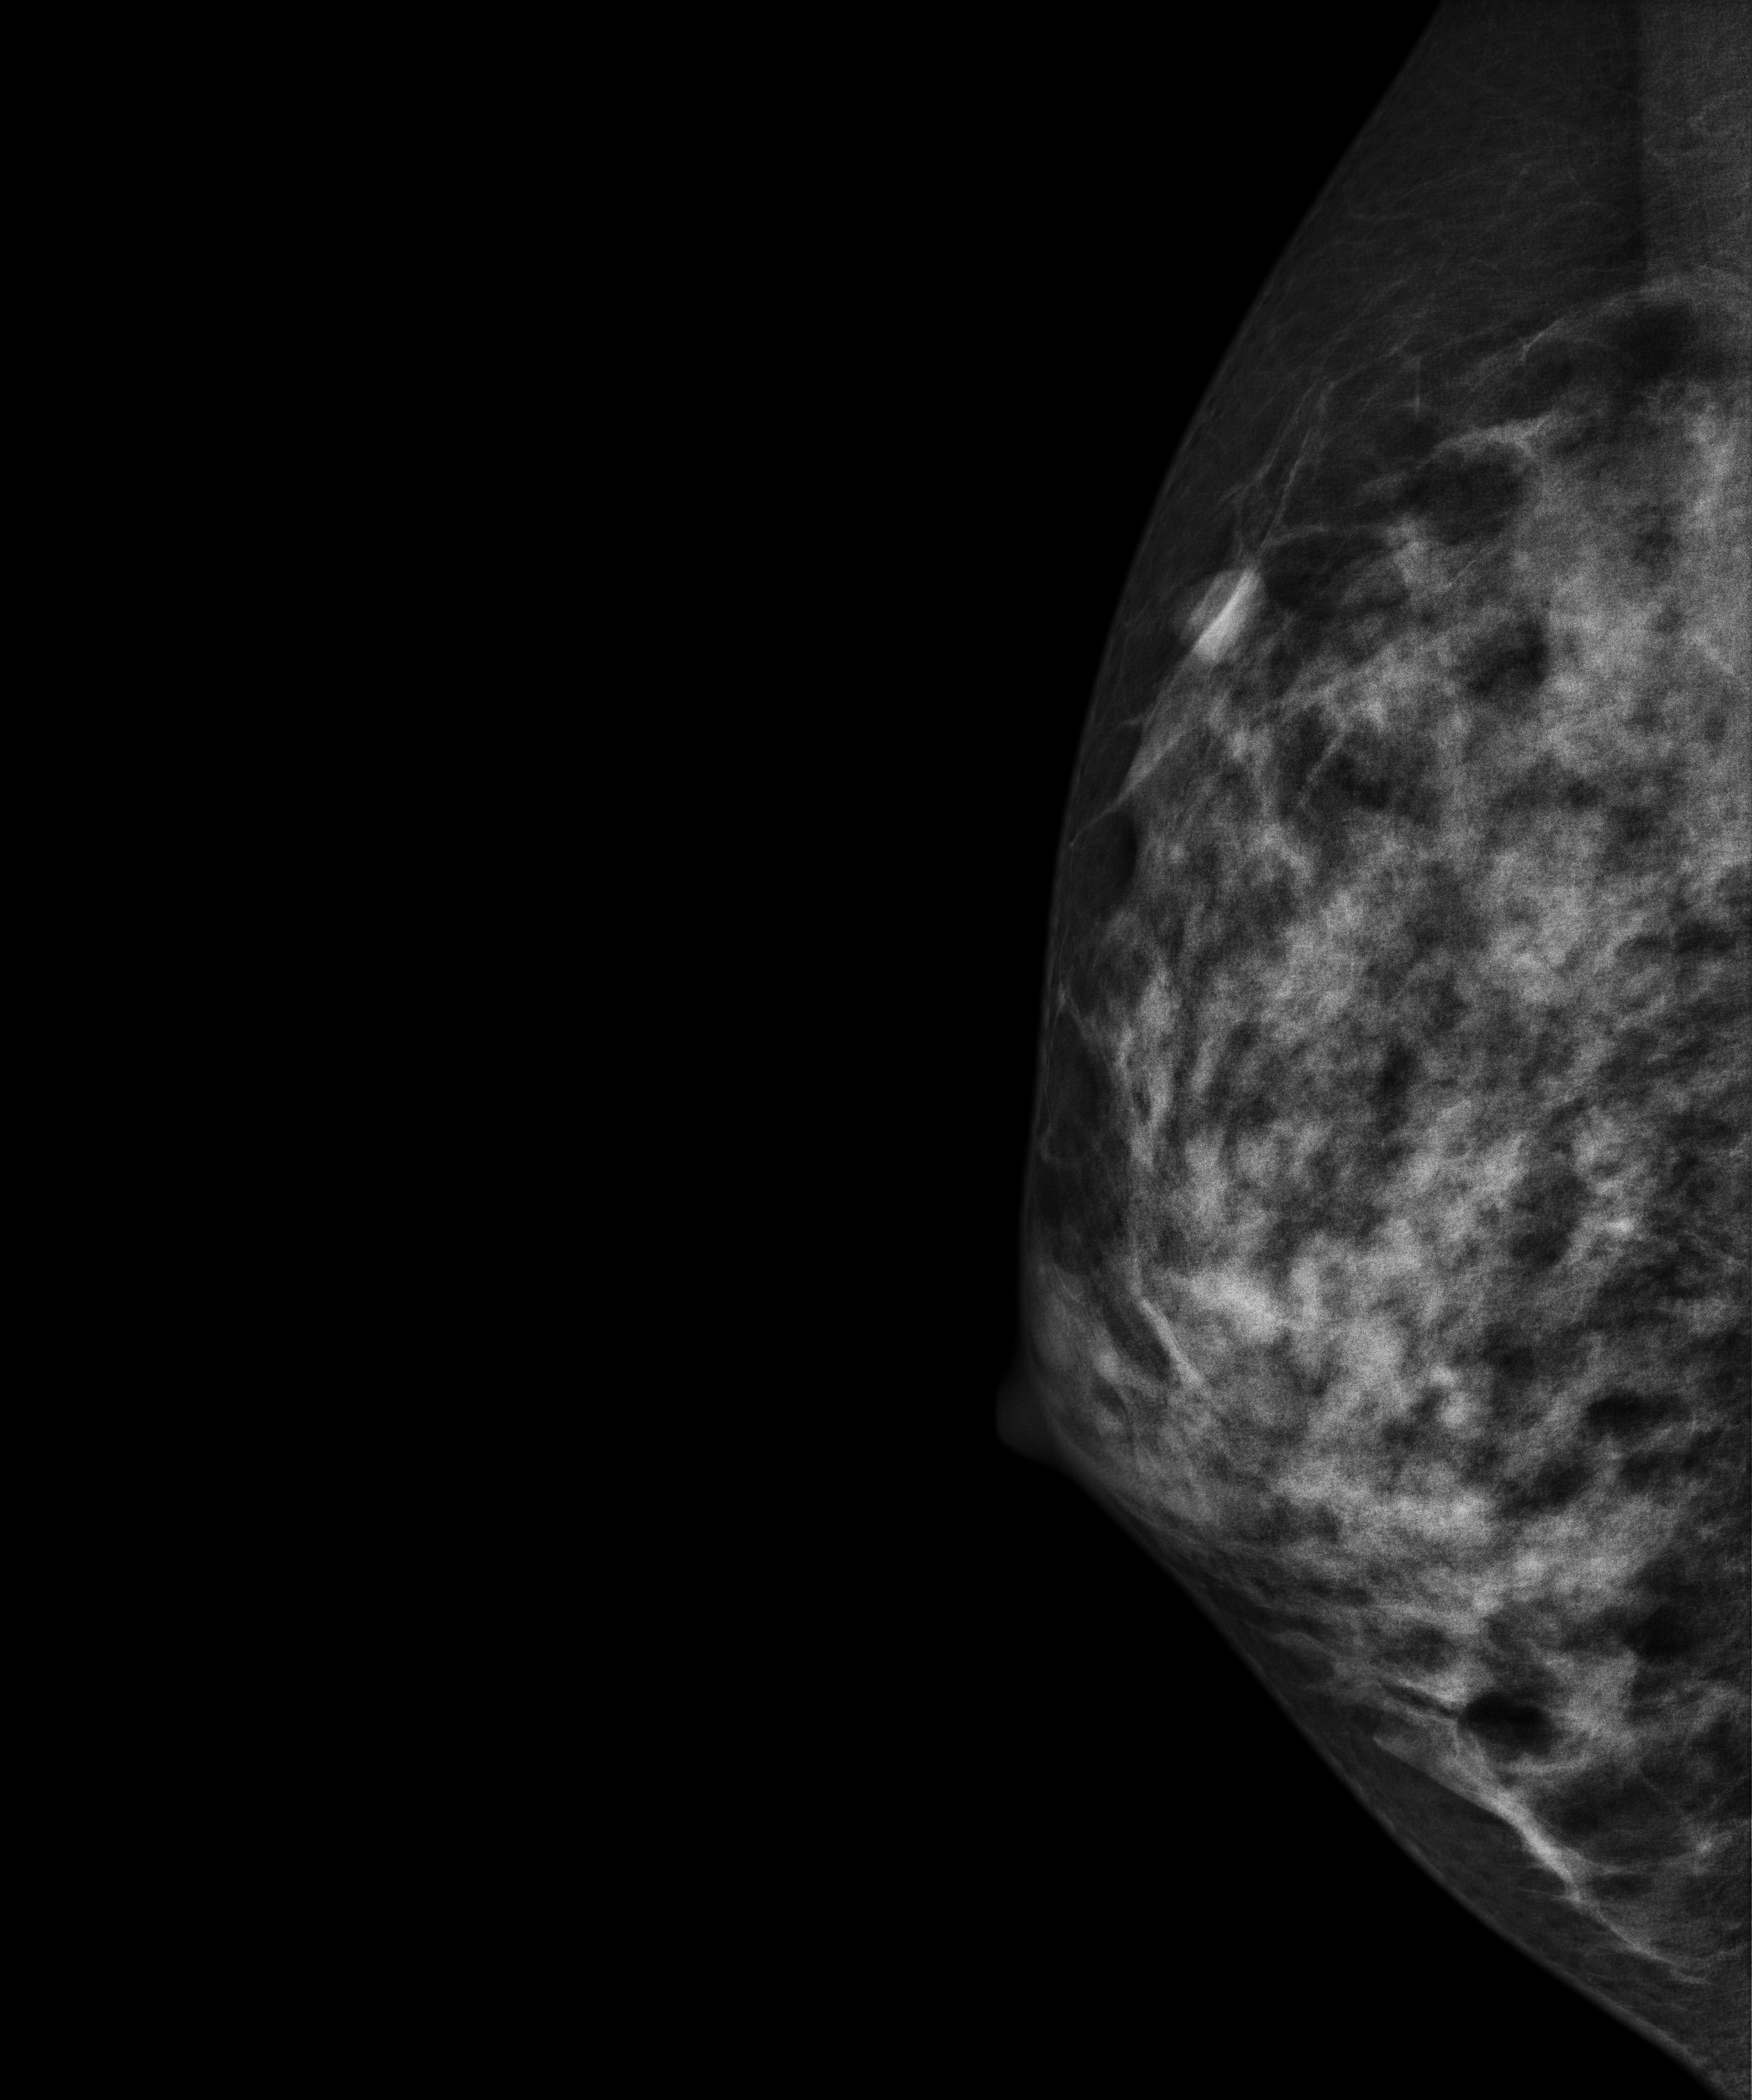
Right-breast mammogram, medio-lateral oblique. 27 y/o patient.
This breast has a mass, biopsy-proven benign.